Mammogram, left breast, MLO view. 35-year-old patient.
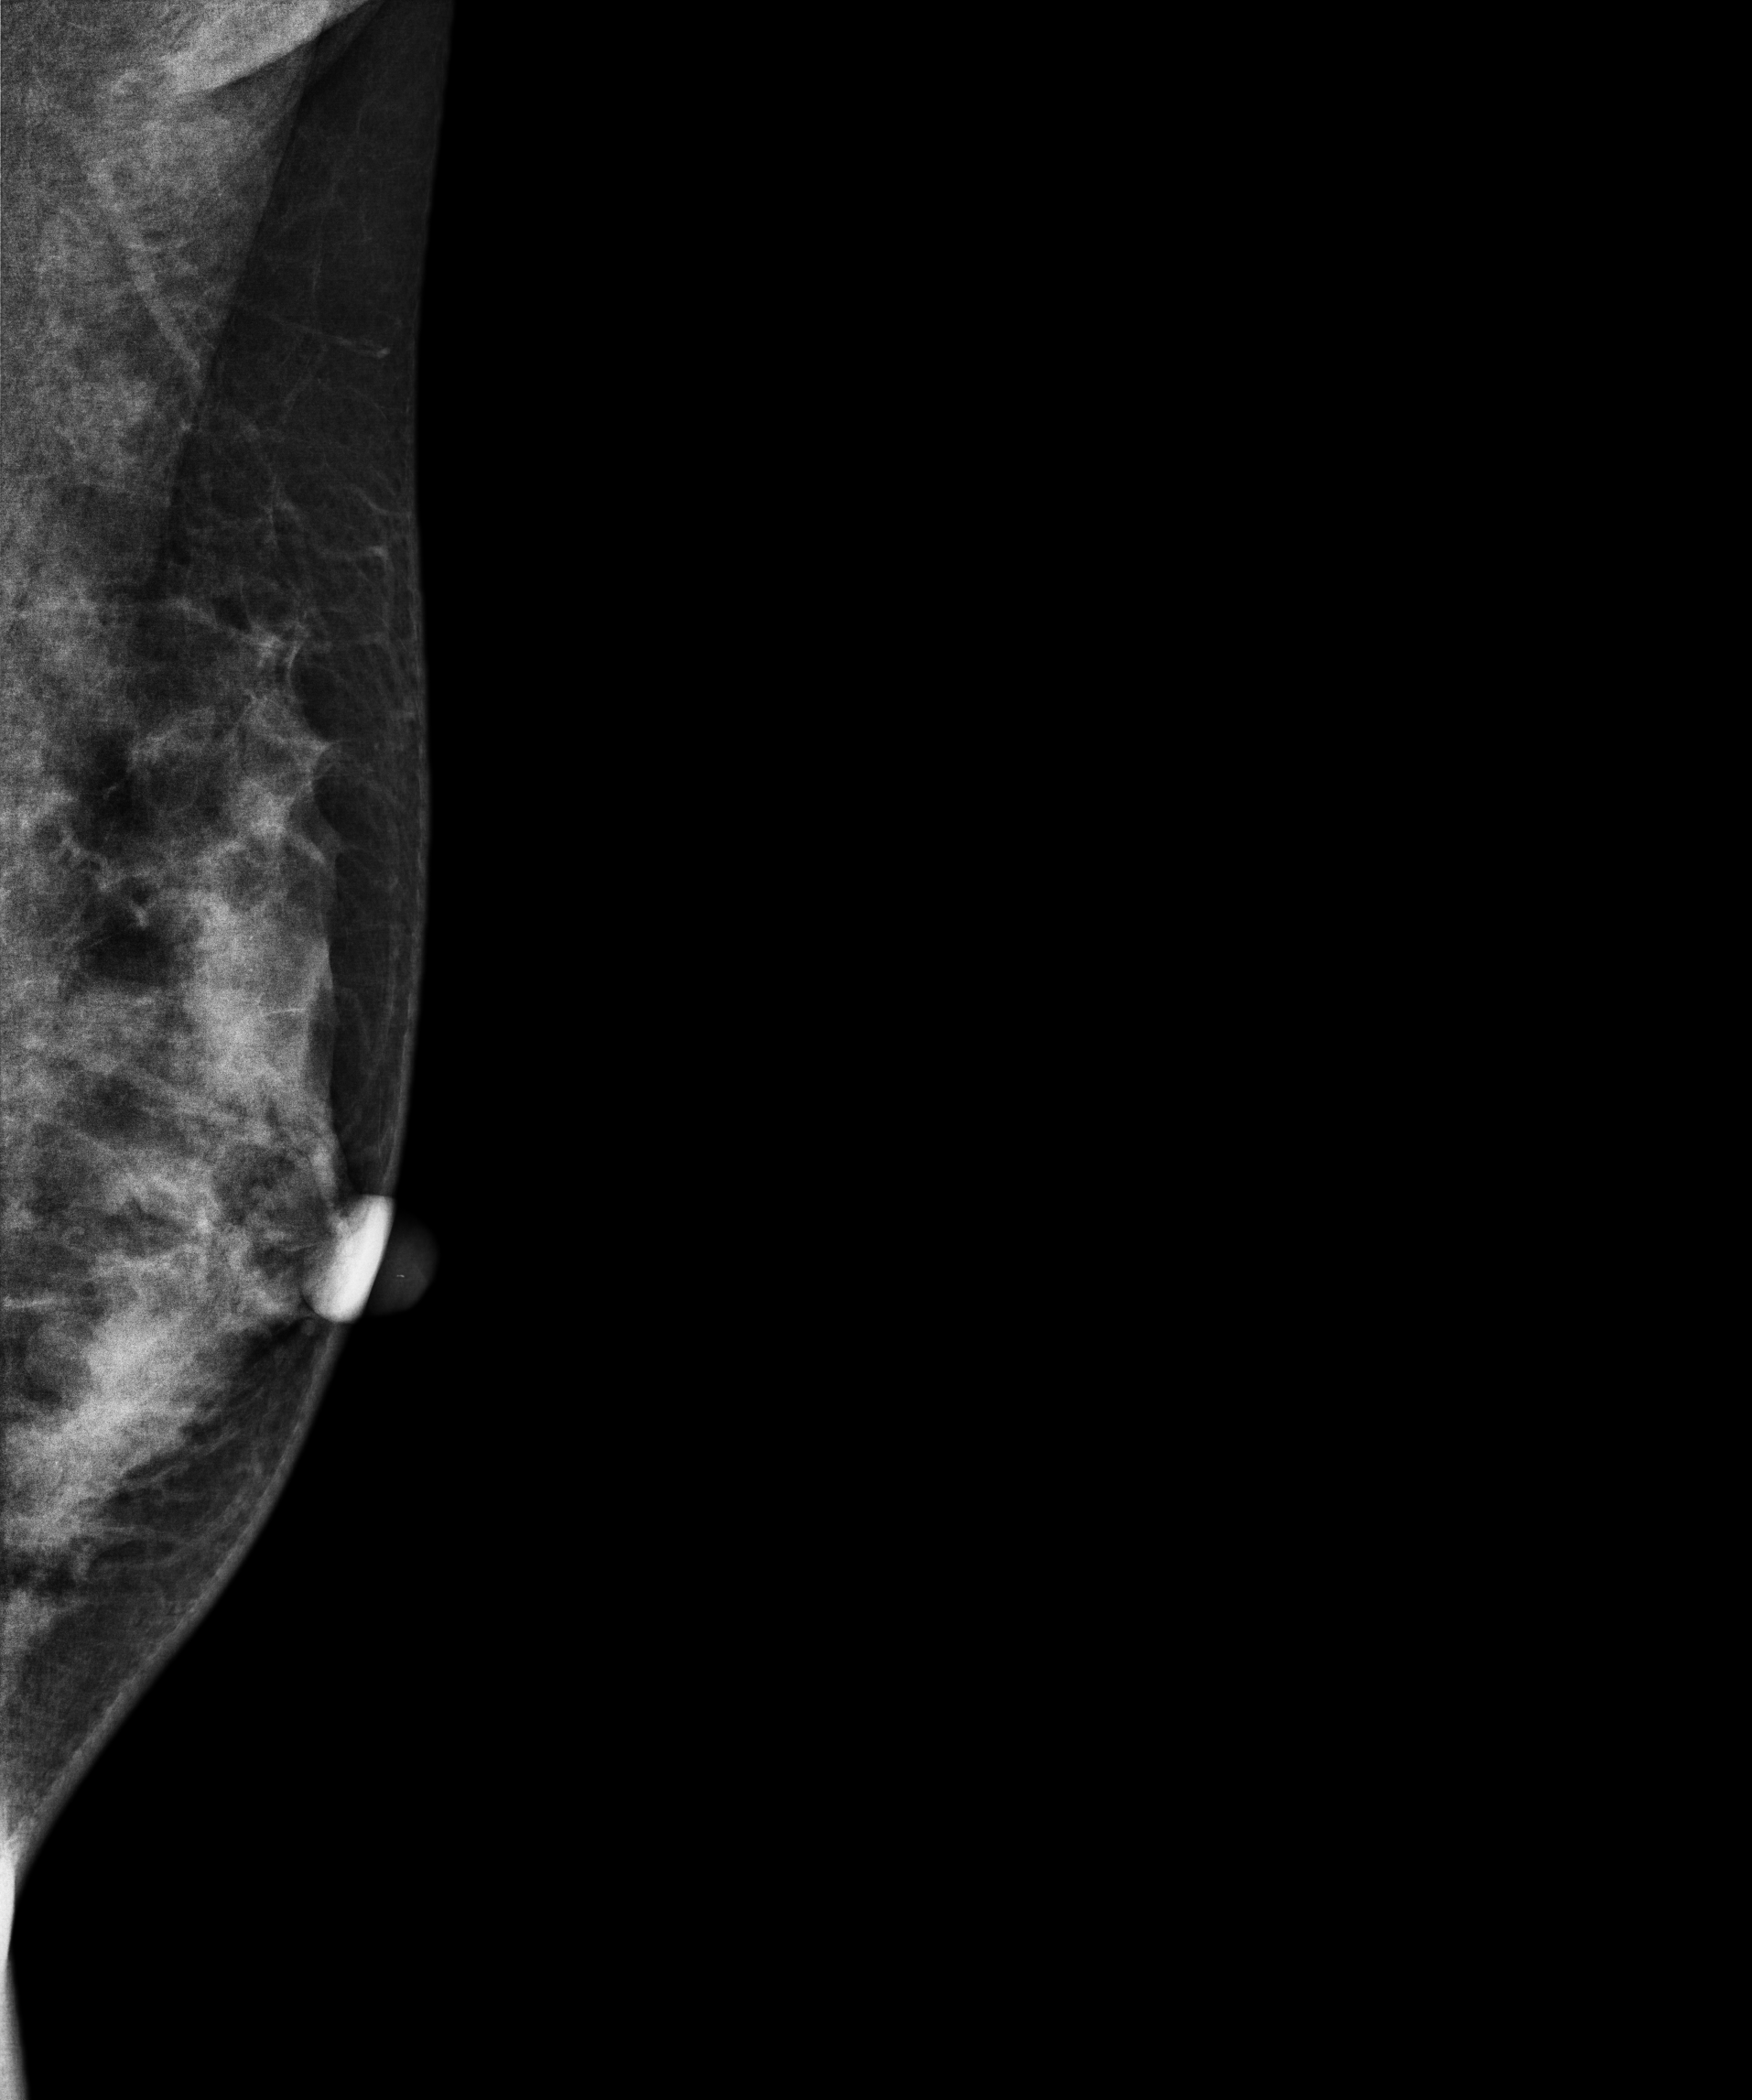
This breast has calcifications, biopsy-proven benign.